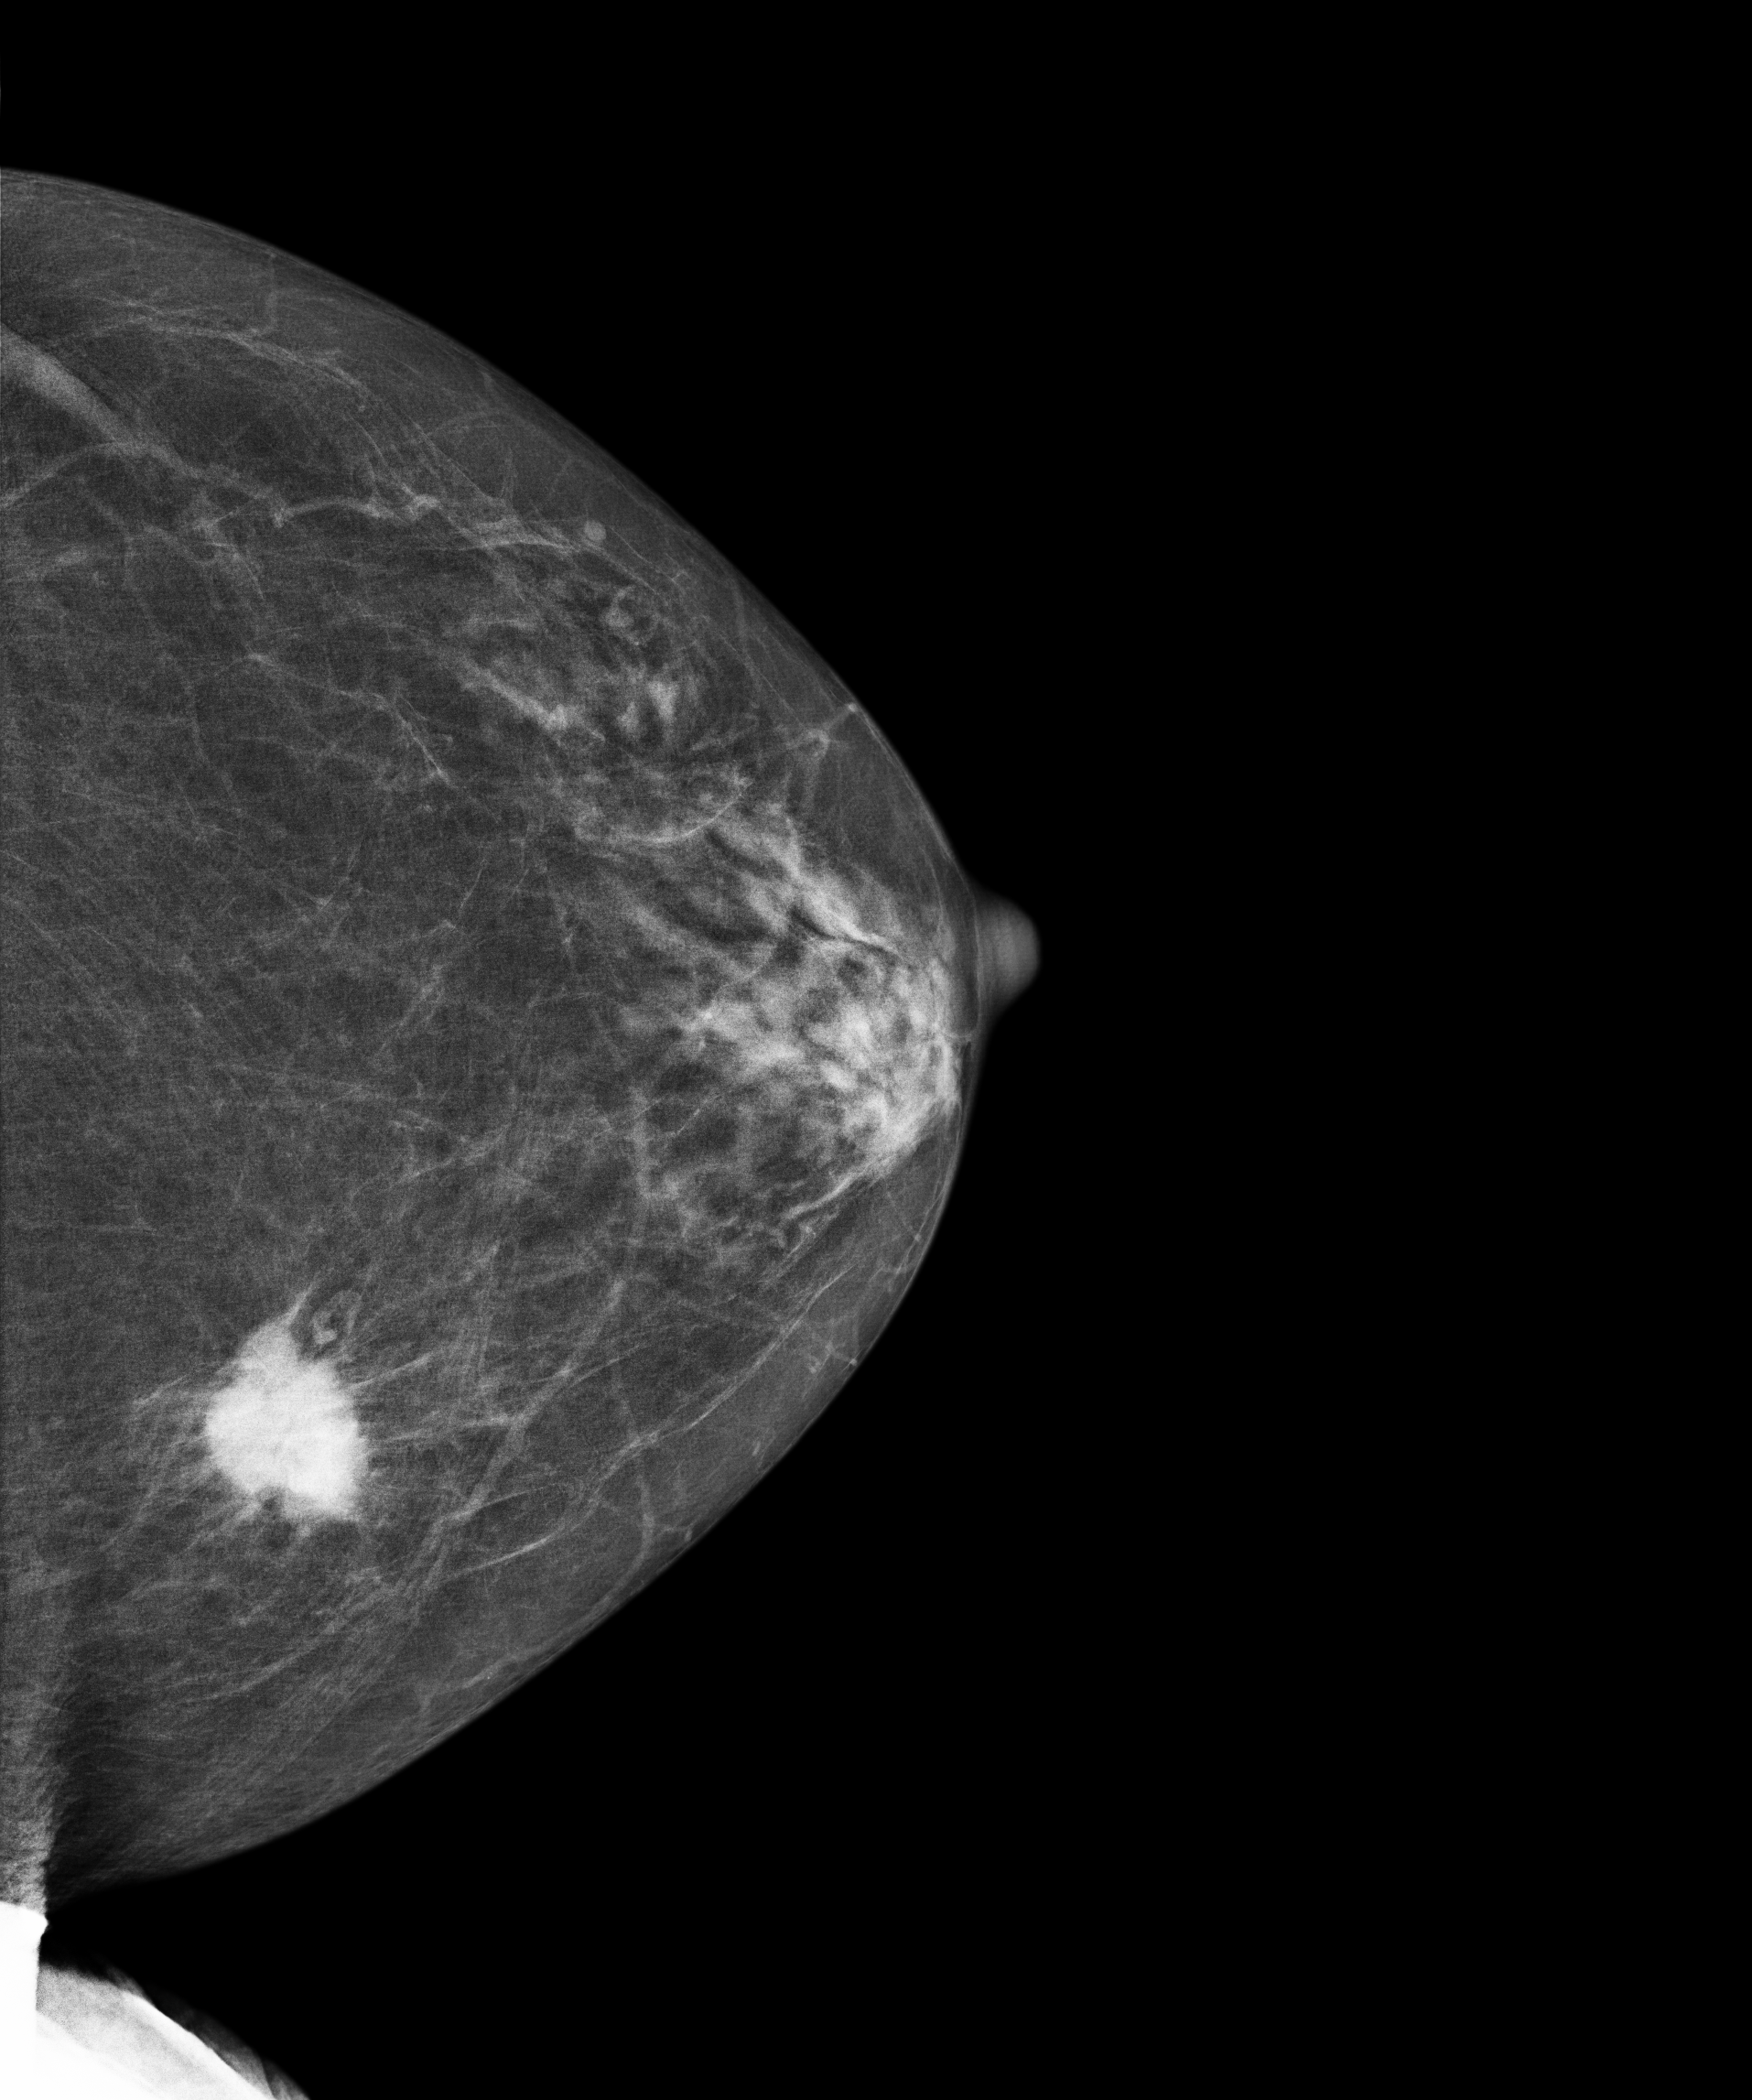
CC mammogram of the left breast. 69 y/o patient.
This breast has a mass, biopsy-proven malignant. Molecular subtype: luminal A.